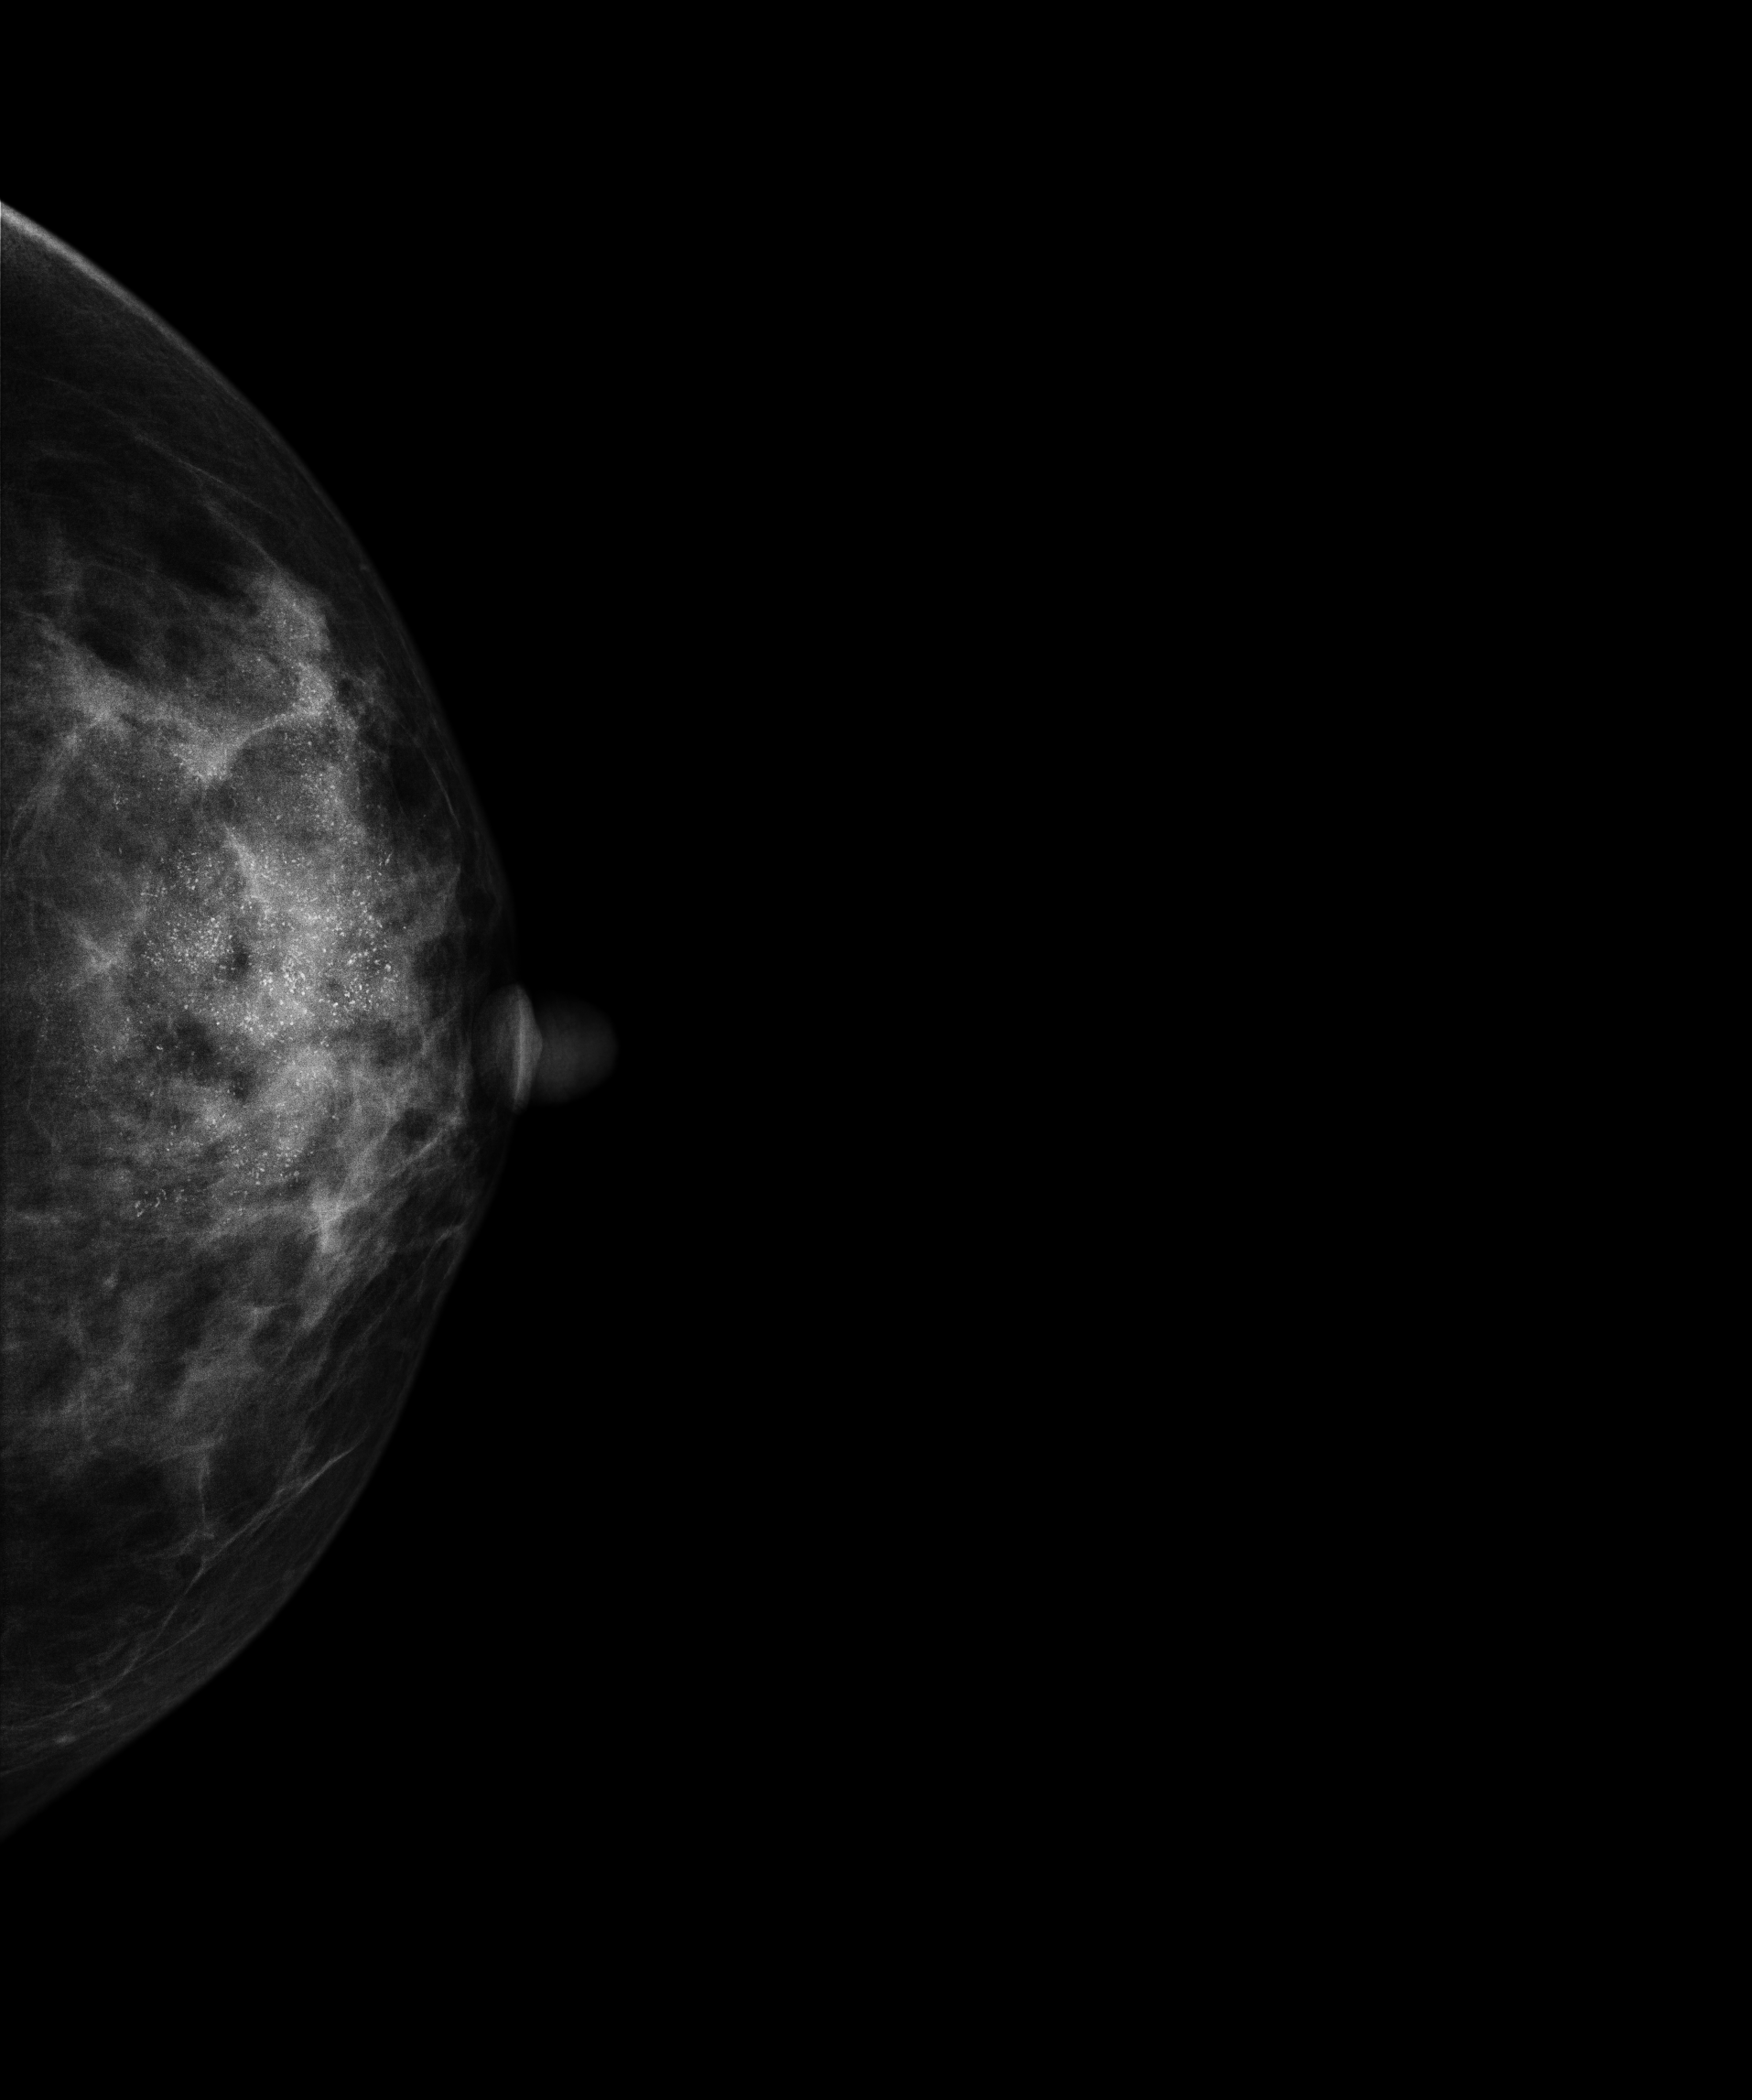
CC mammogram of the left breast. Patient age 46.
This breast has calcifications, biopsy-confirmed malignant.